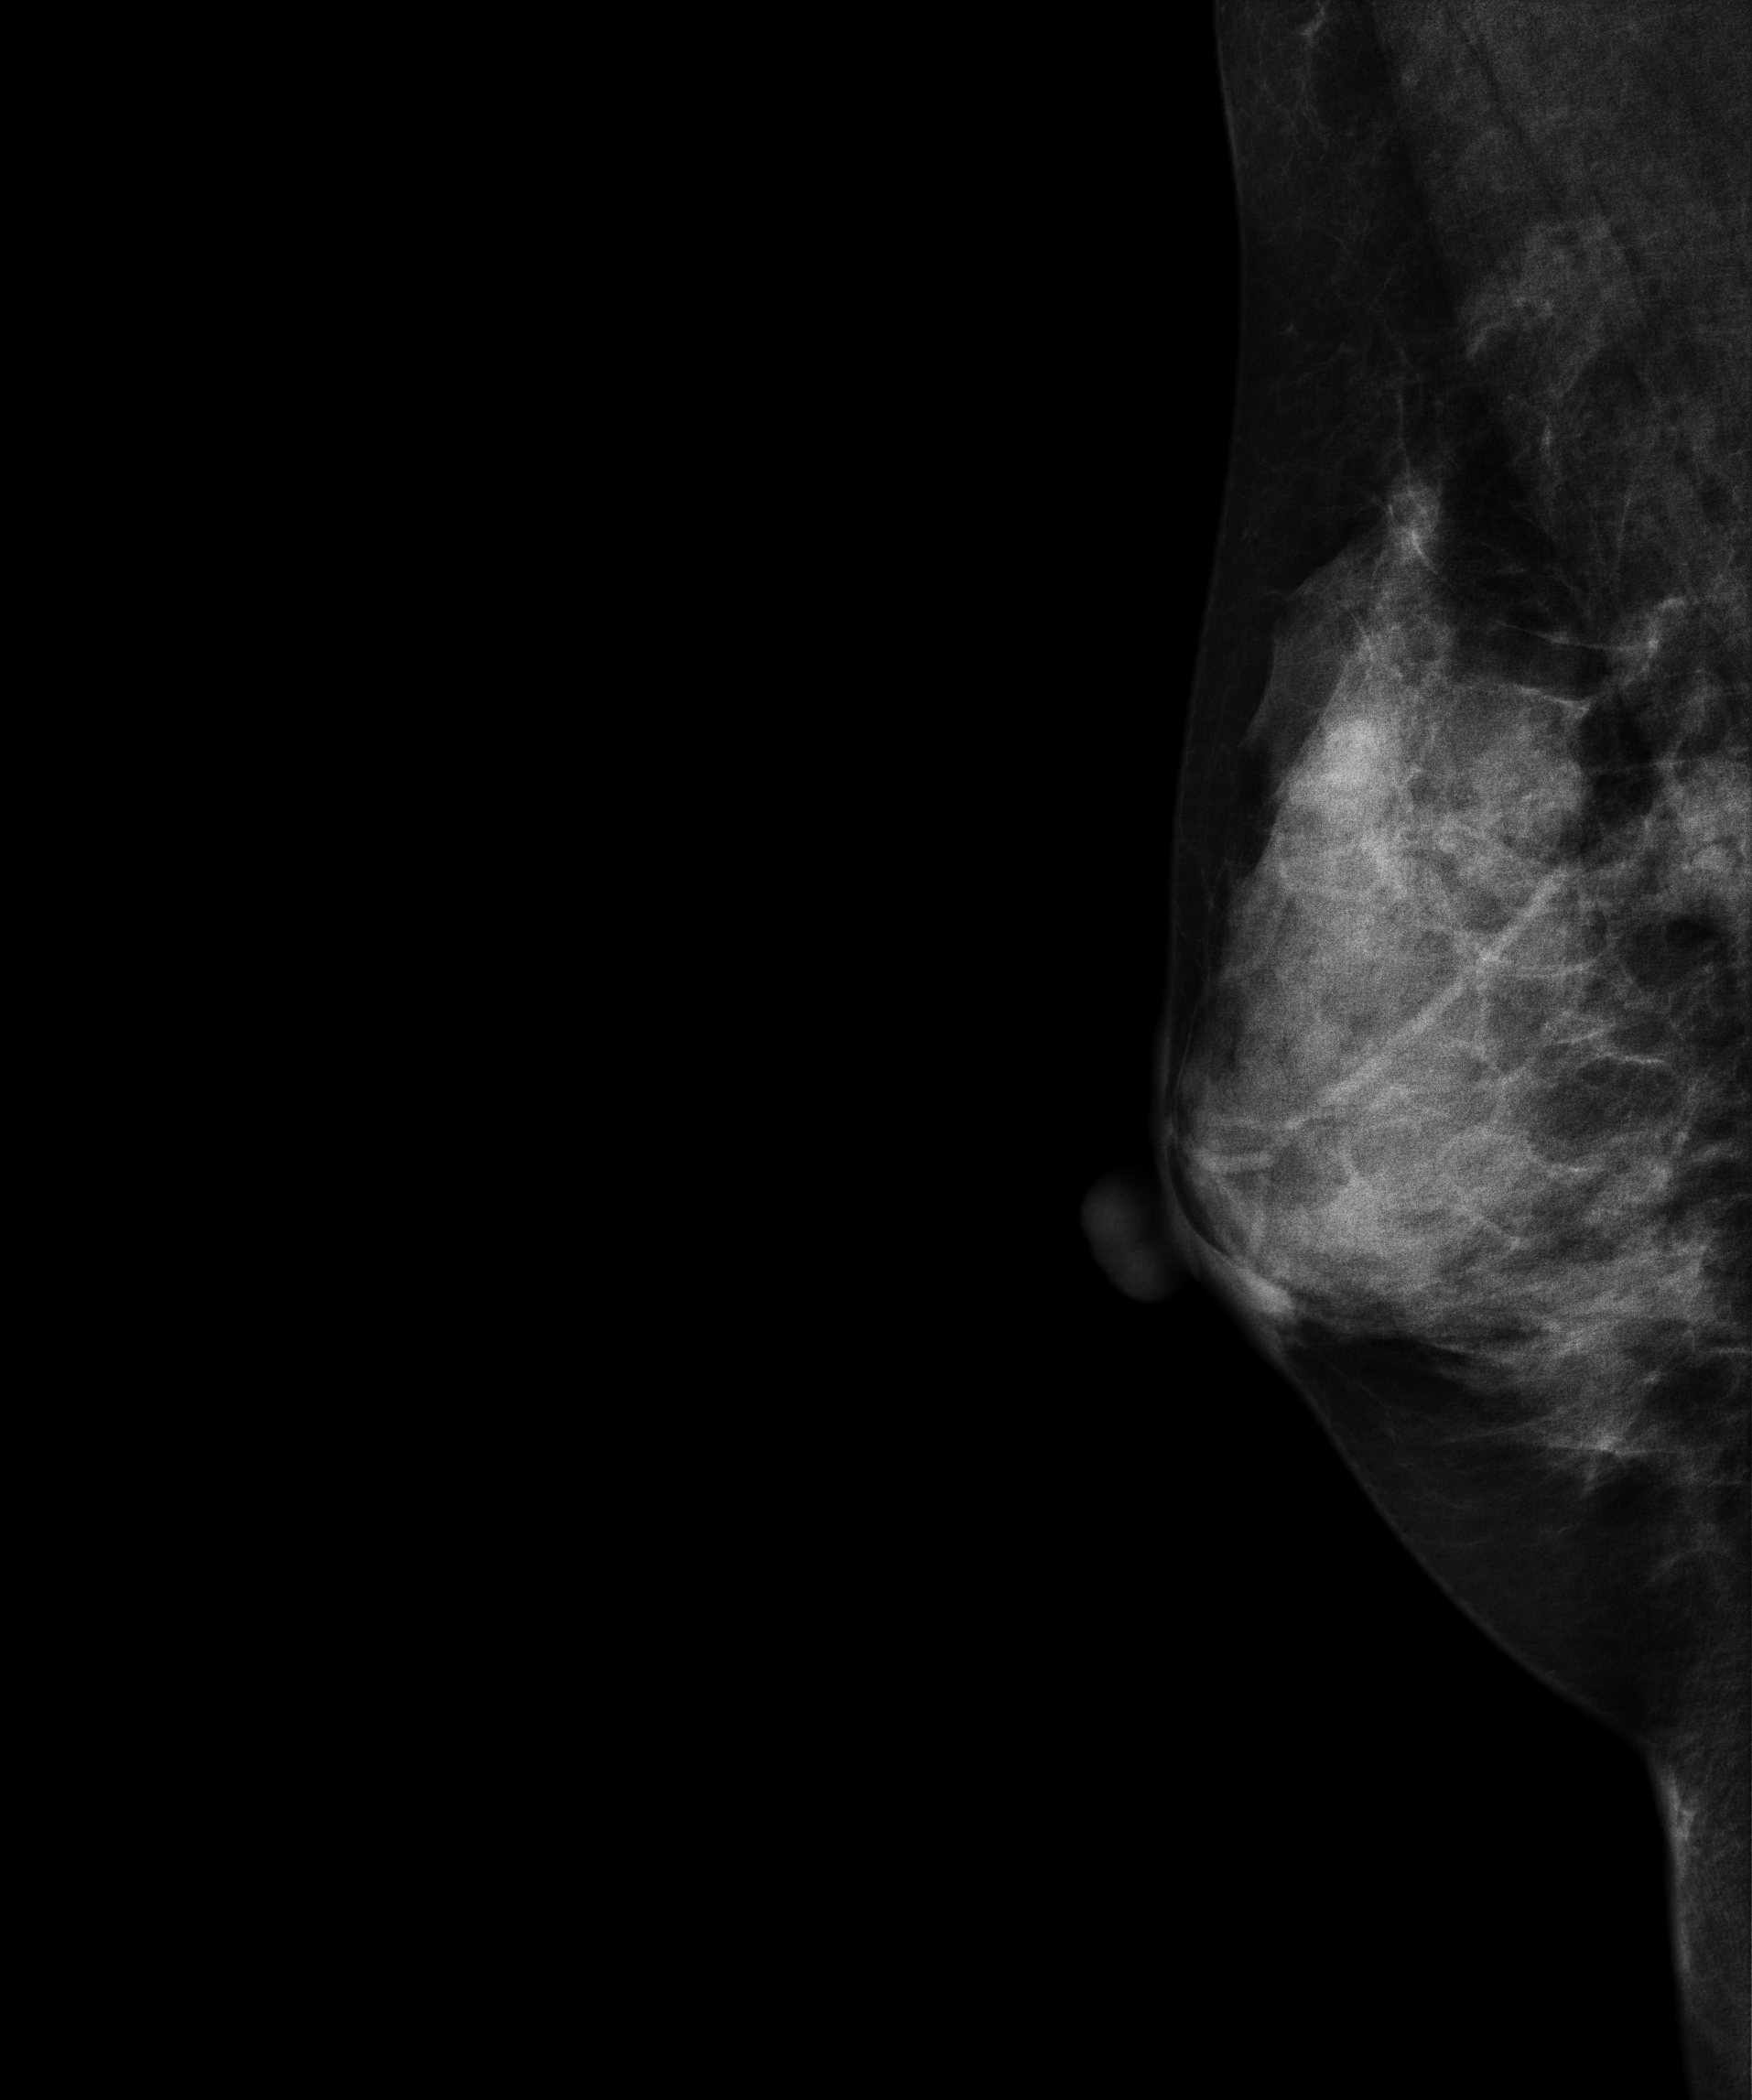
MLO mammogram of the right breast. Patient age 45.
This breast has a mass, biopsy-proven benign.